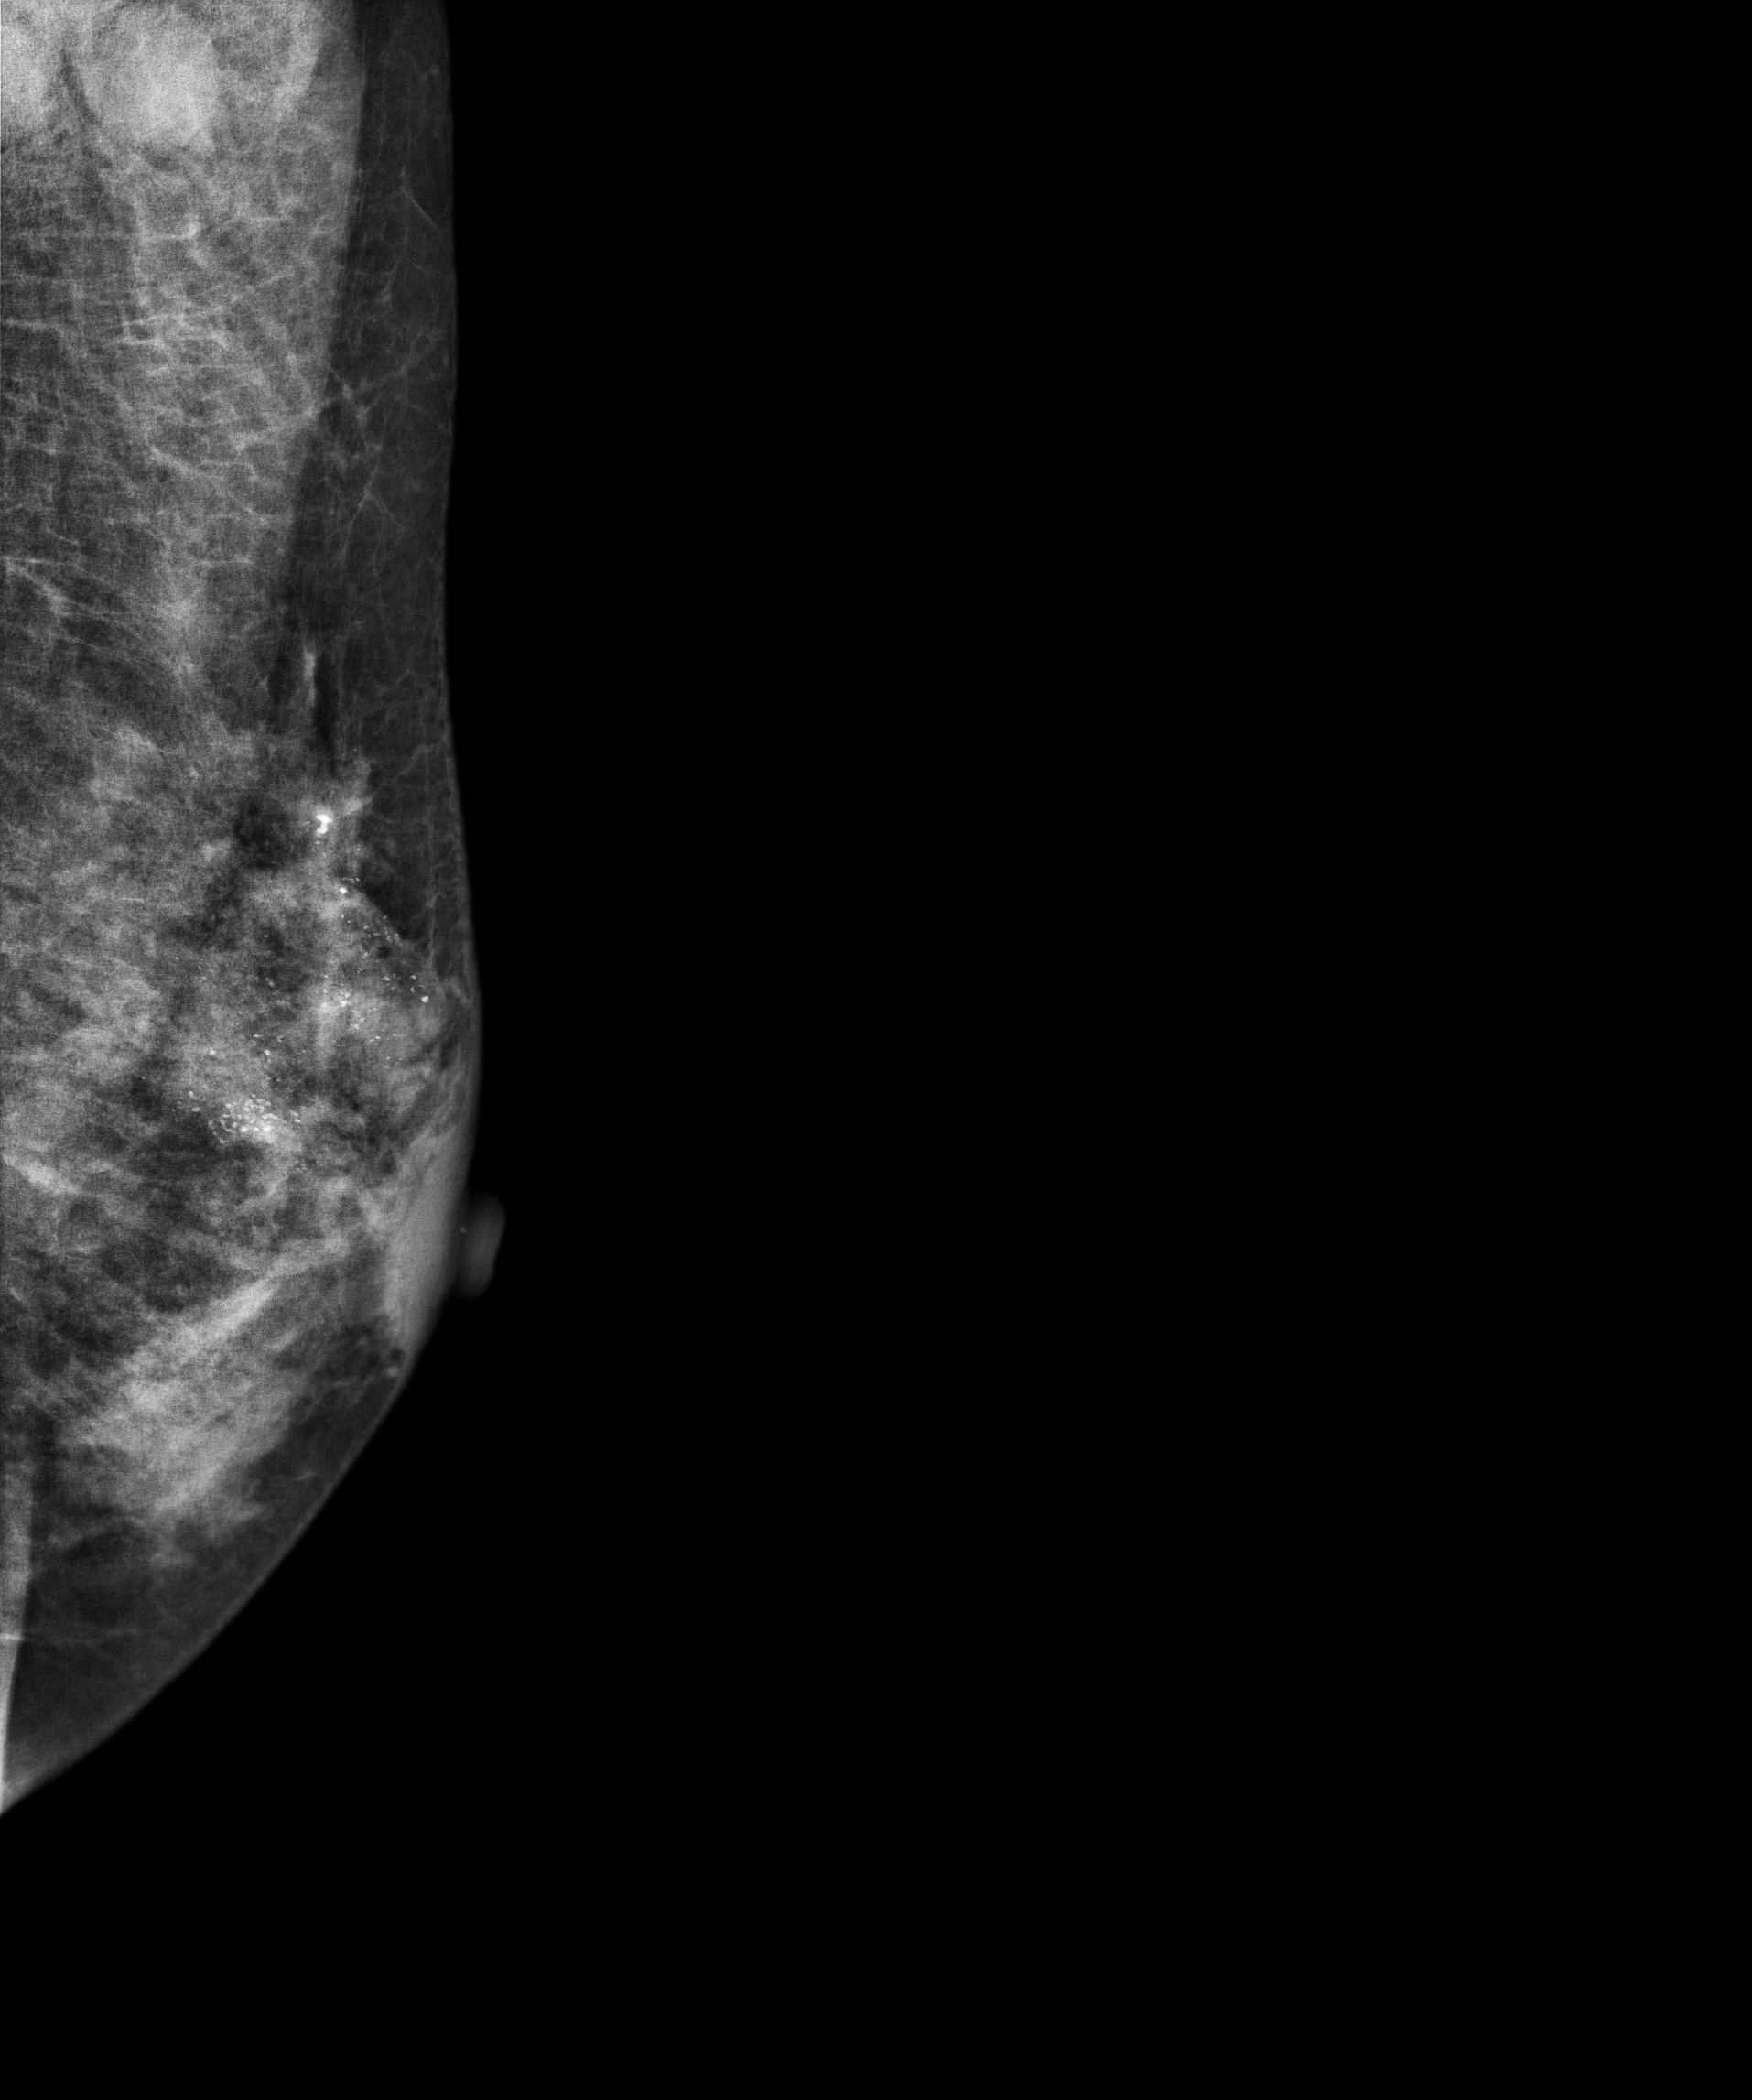
Mammogram, left breast, medio-lateral oblique view. 41-year-old patient.
This breast has calcifications, histologically confirmed malignant. Molecular subtype: HER2-enriched.